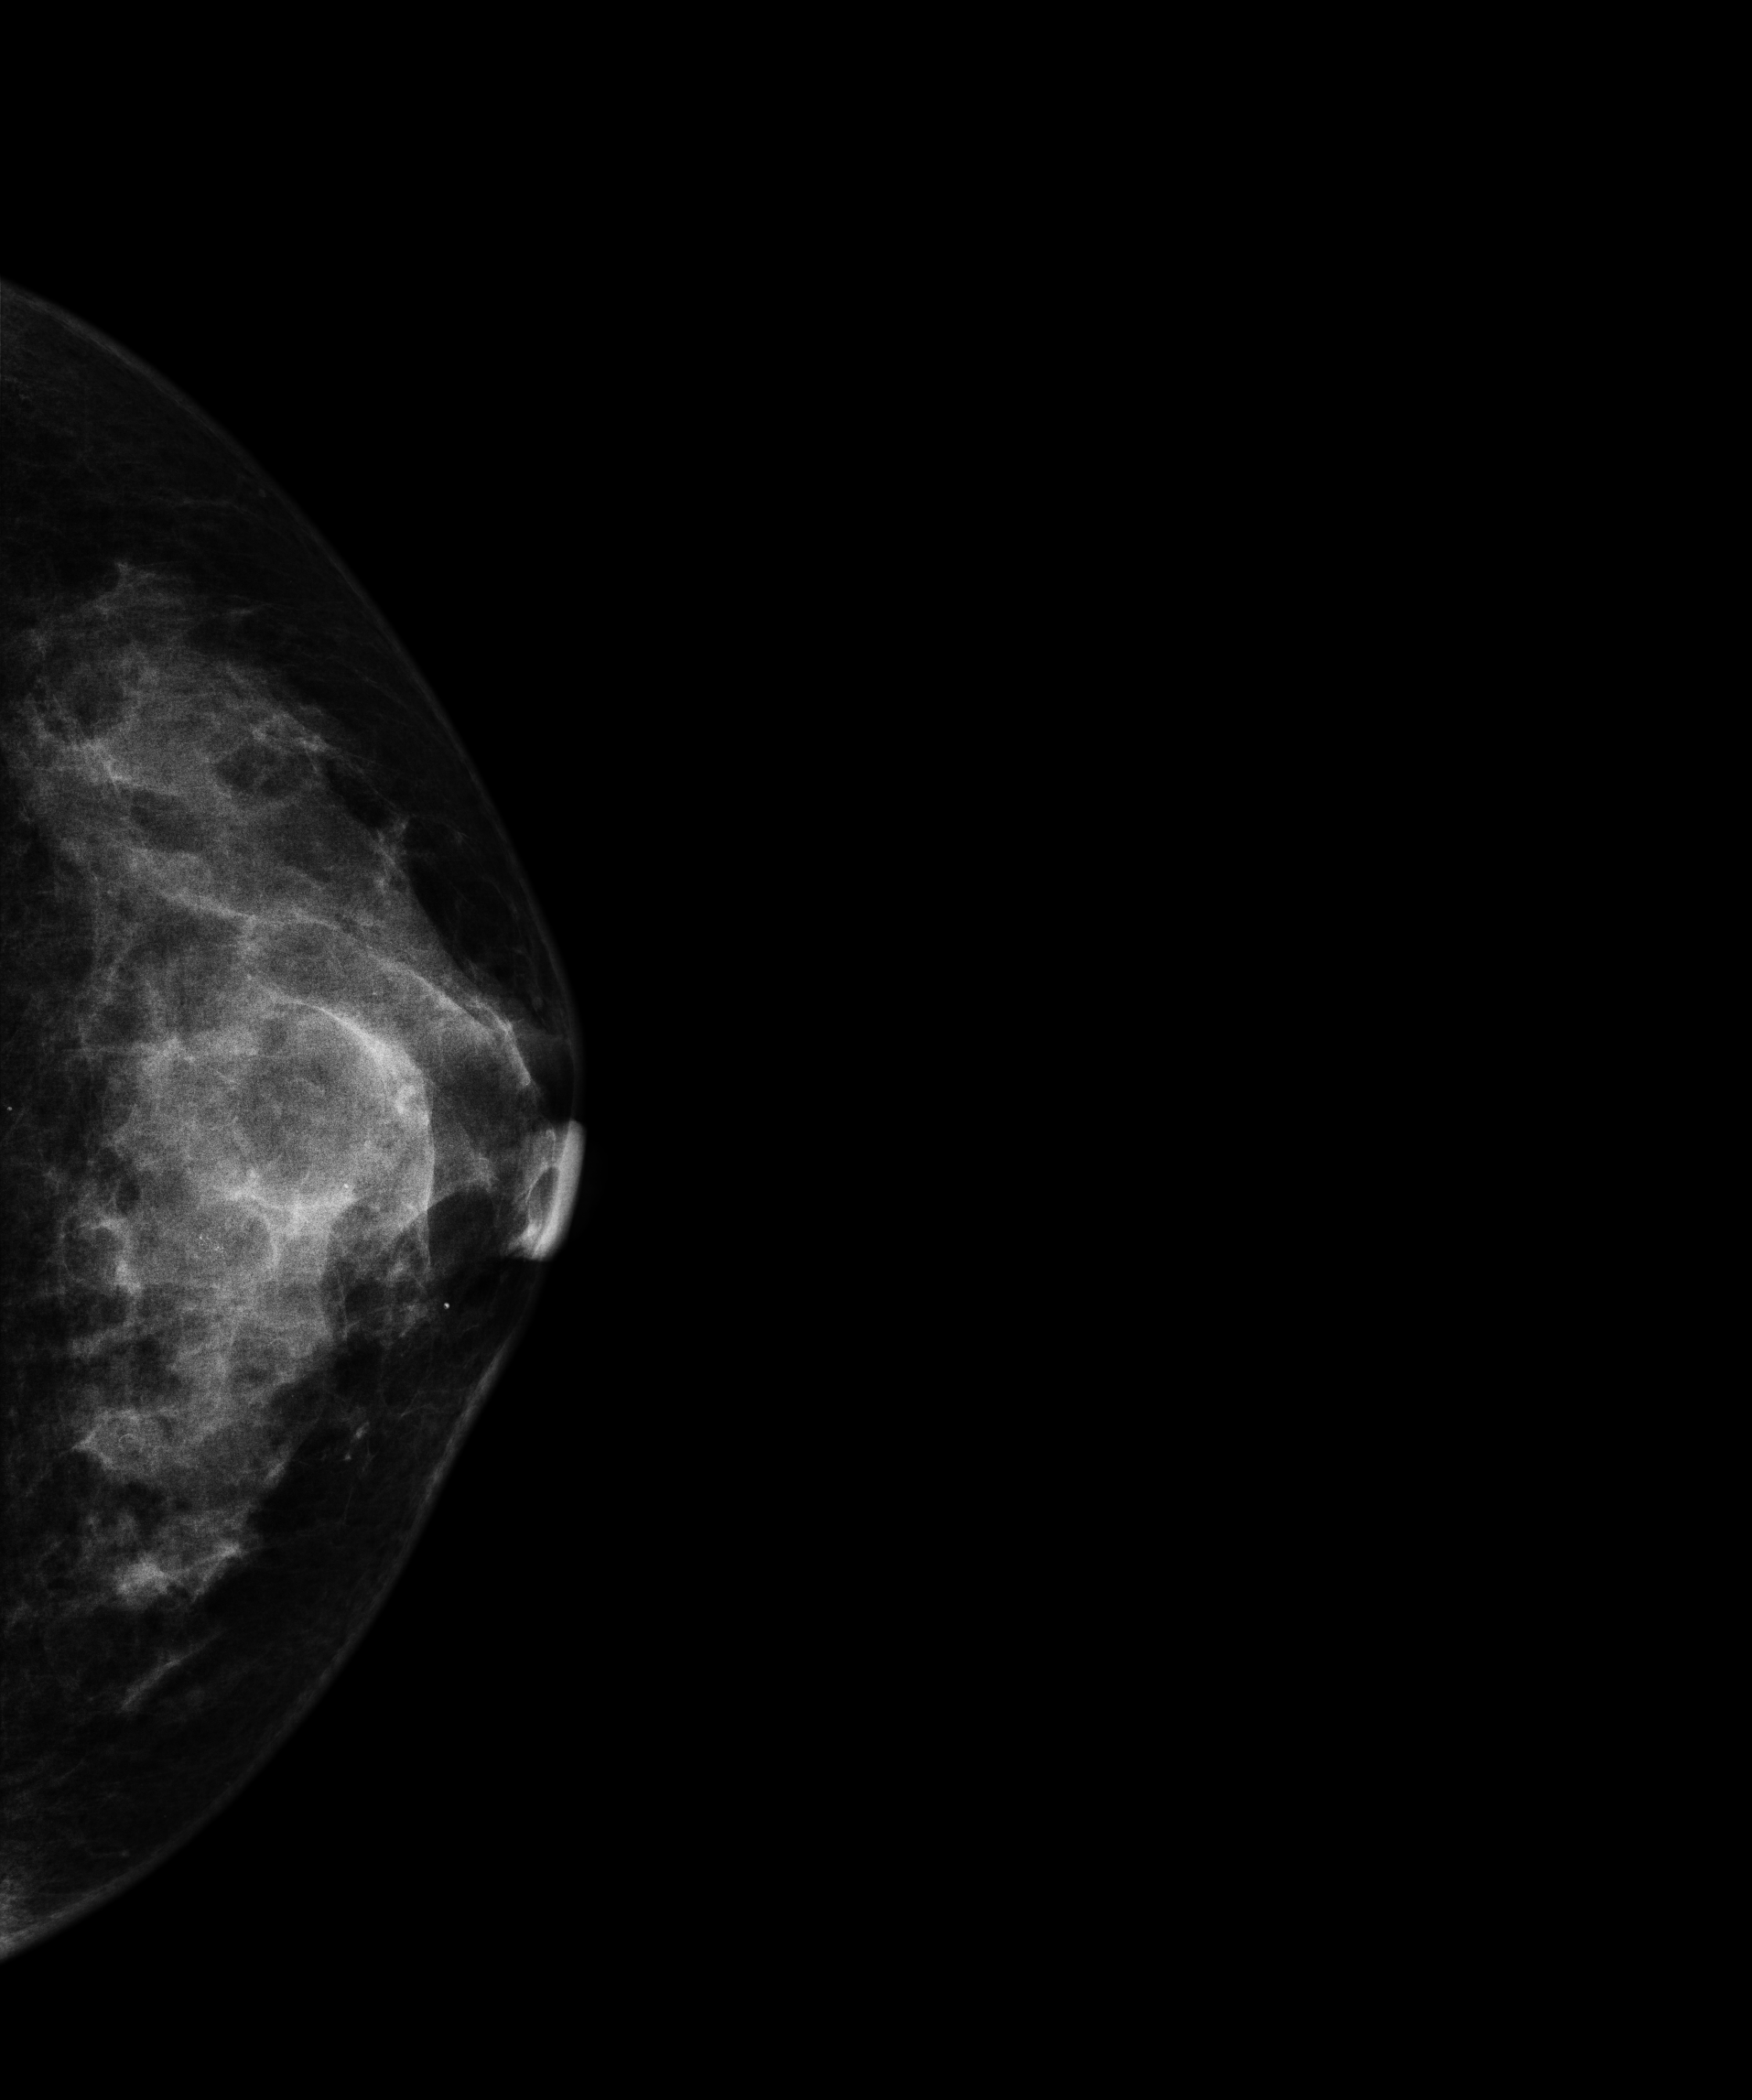
Digital mammography. Left breast, CC projection. 50 y/o patient.
This breast has calcifications, histologically confirmed malignant.